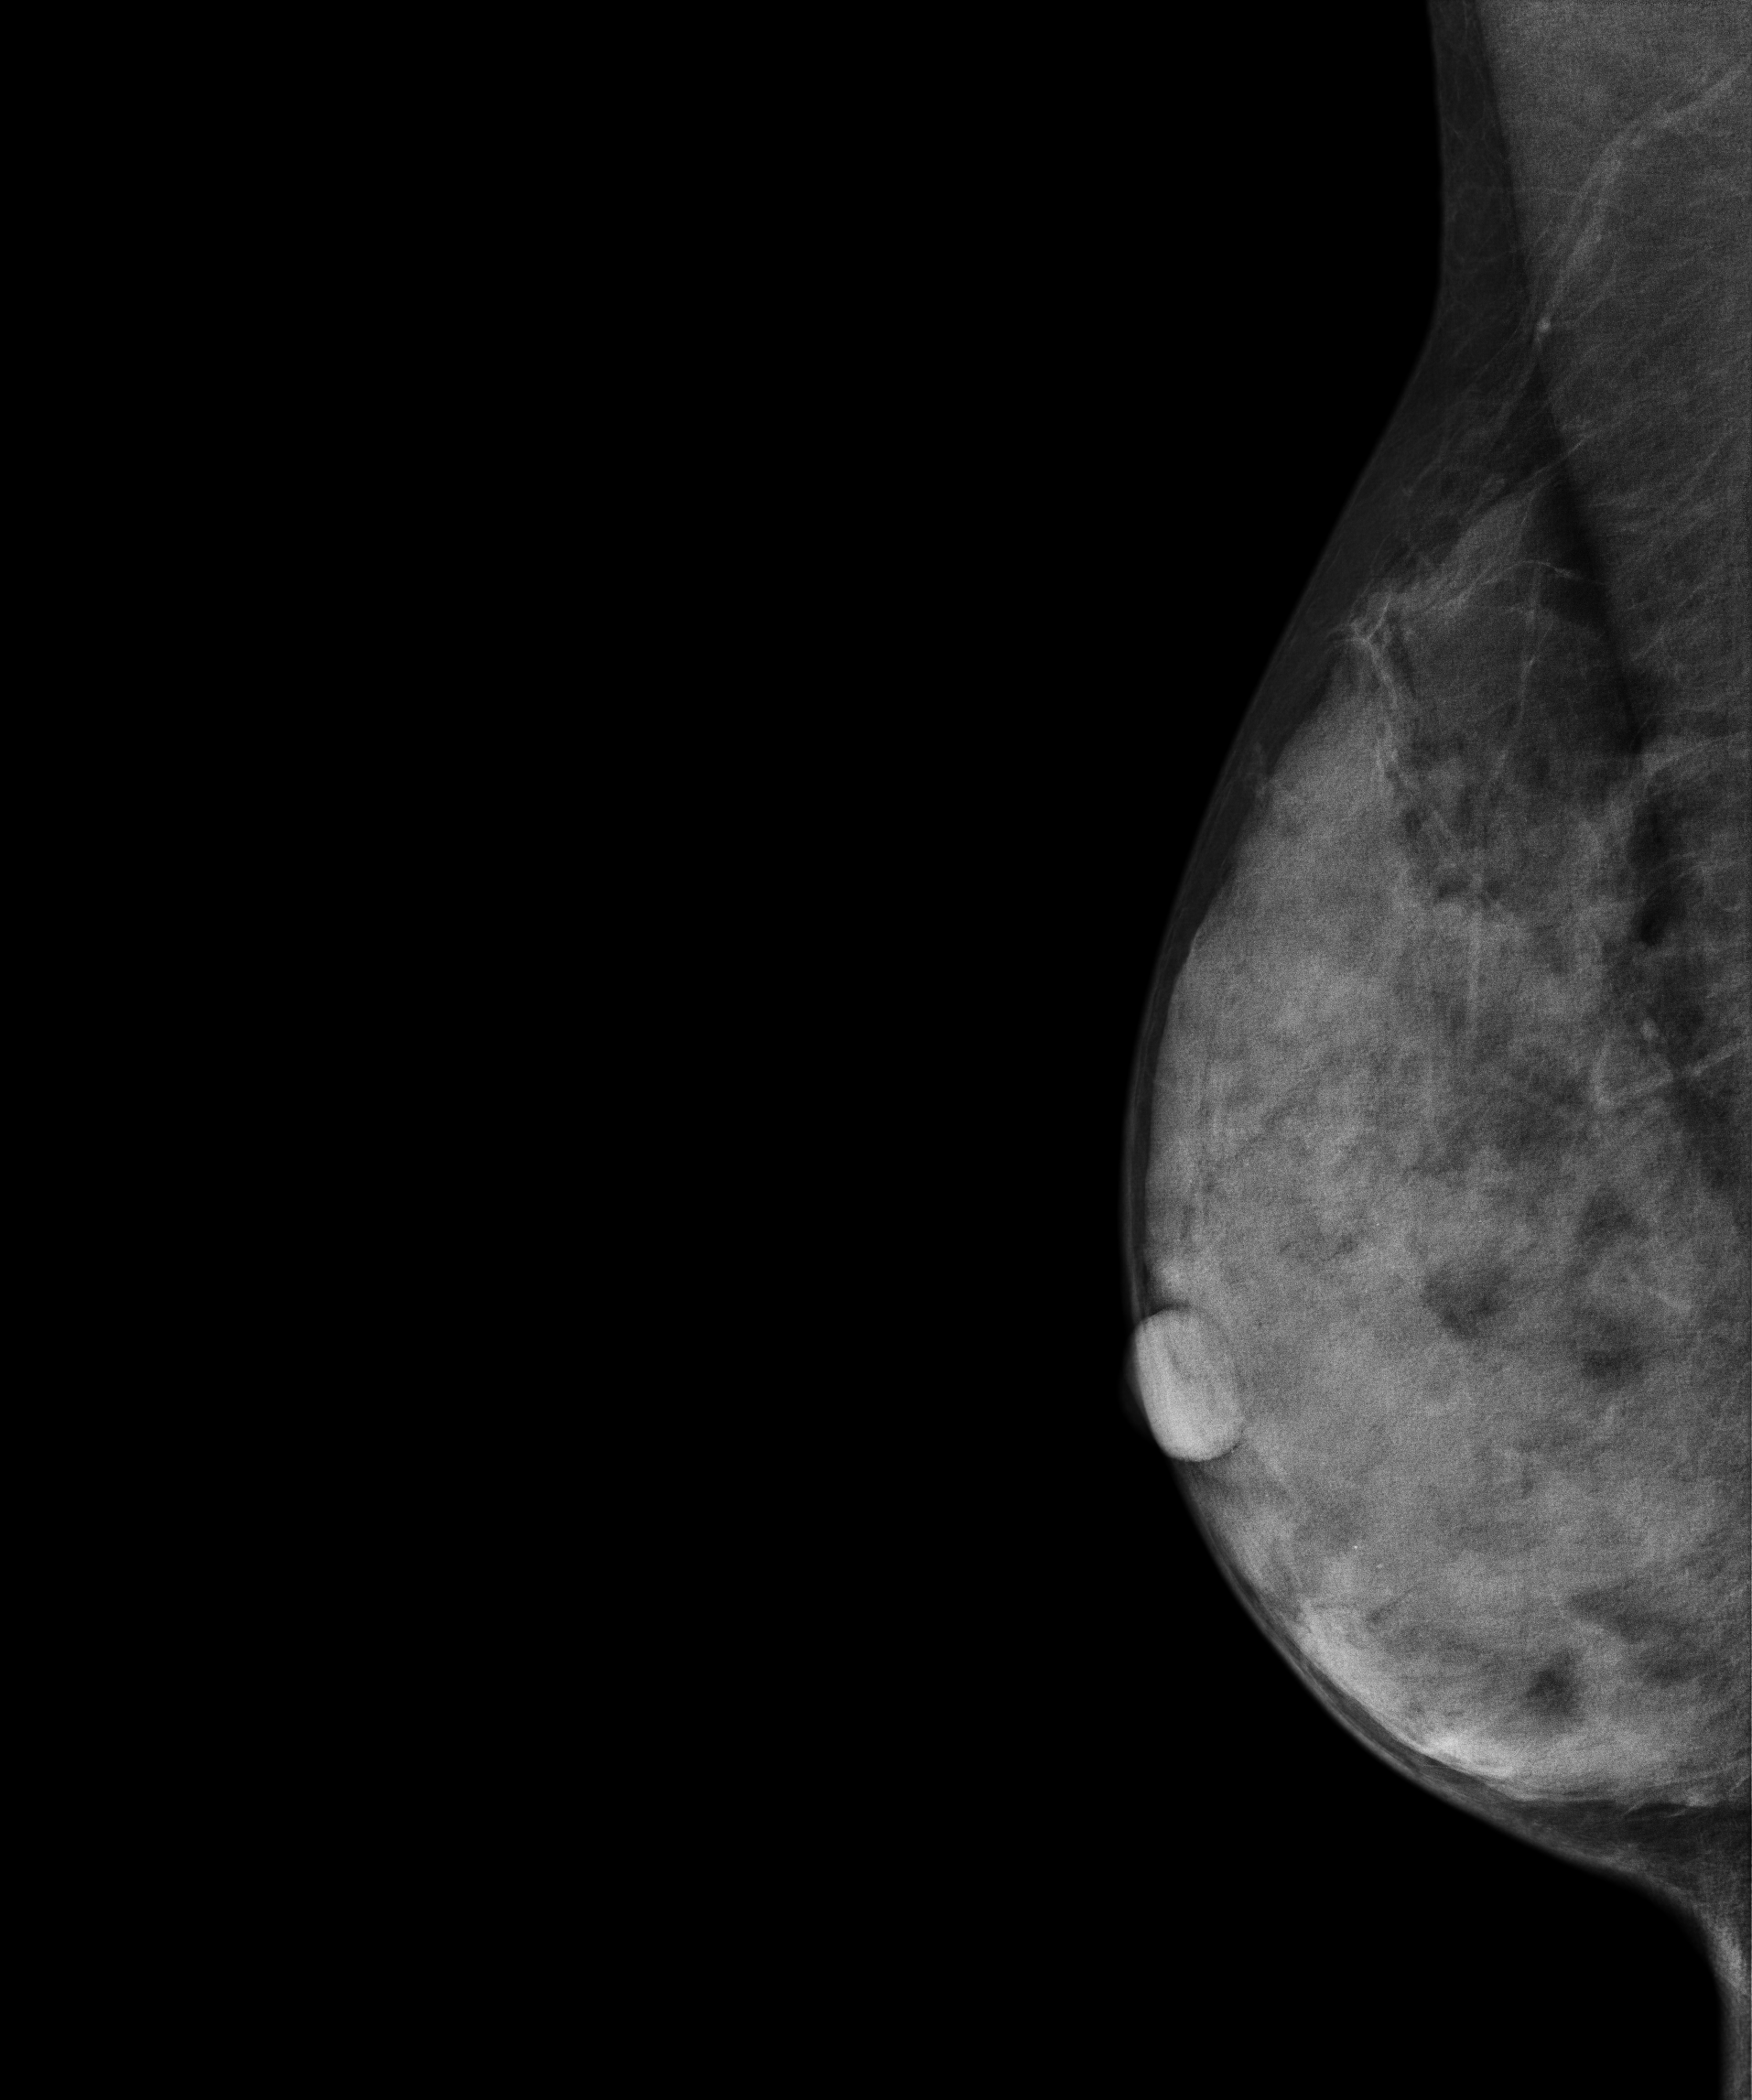
Digital mammography. Right breast, medio-lateral oblique projection. 38 y/o patient.
Contralateral breast — no documented abnormality on this side.